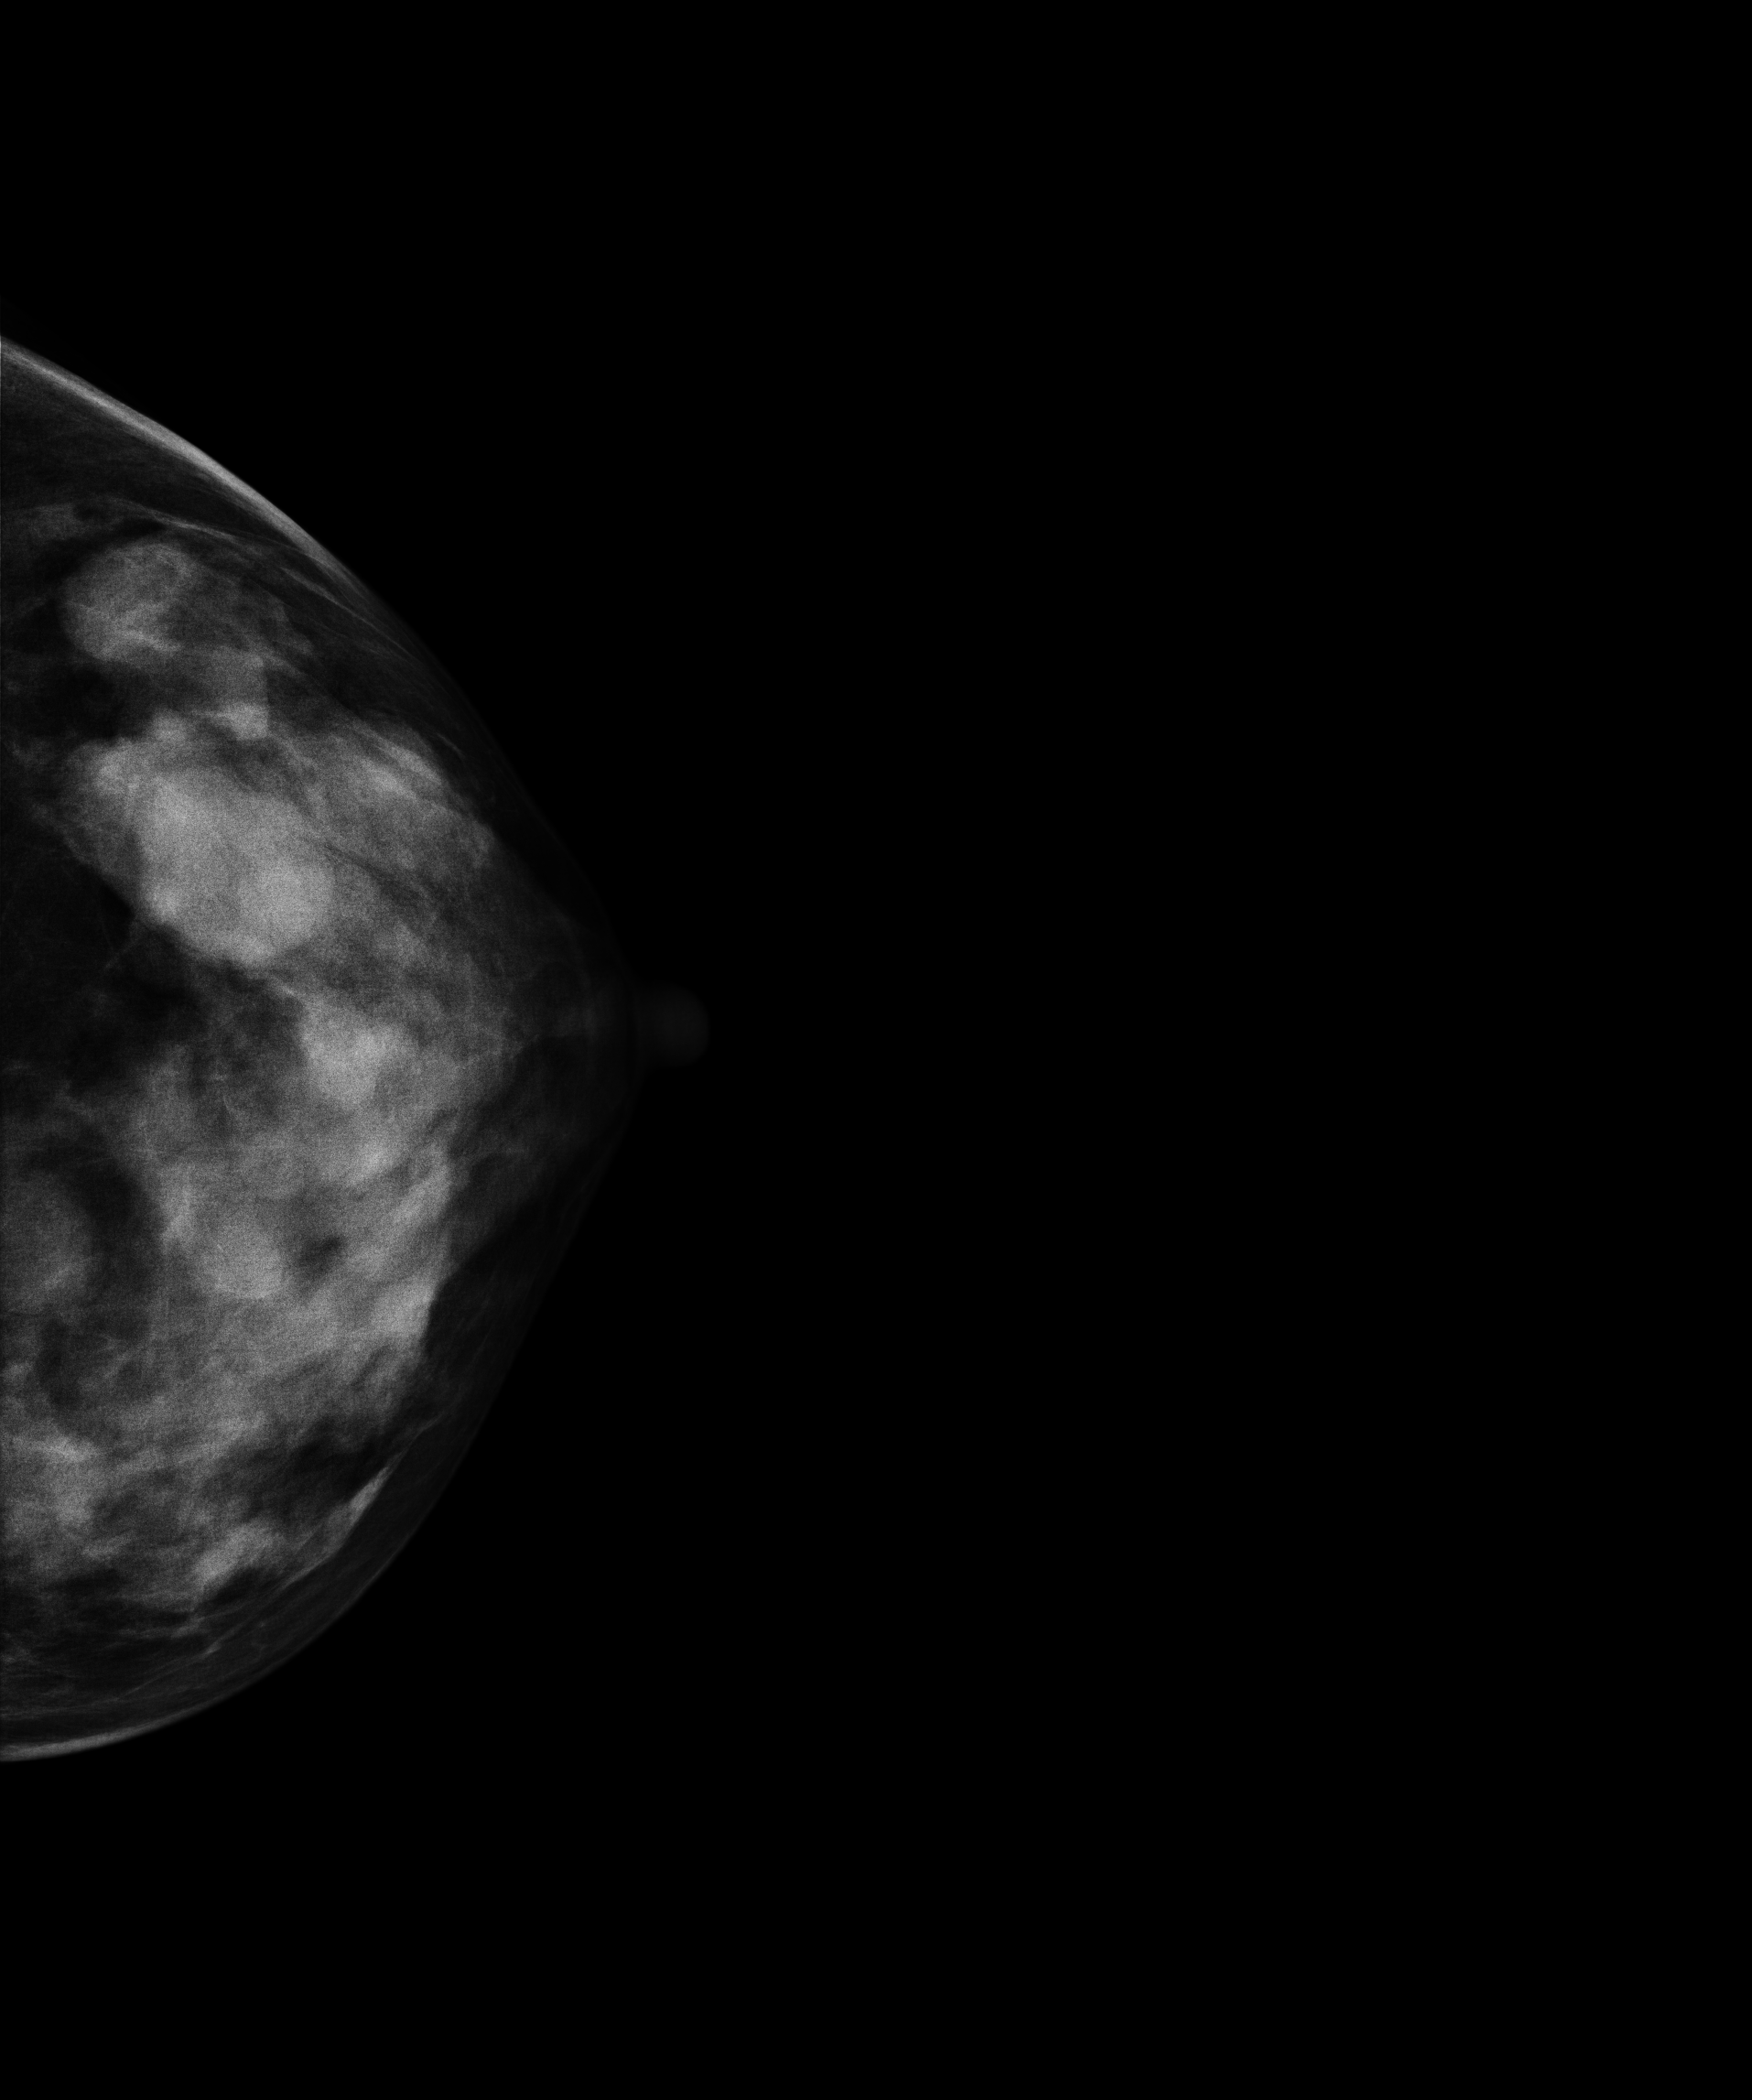
Digital mammography. Left breast, CC projection. 37-year-old patient.
This breast has a mass, biopsy-proven benign.